CC mammogram of the left breast. Patient age 31.
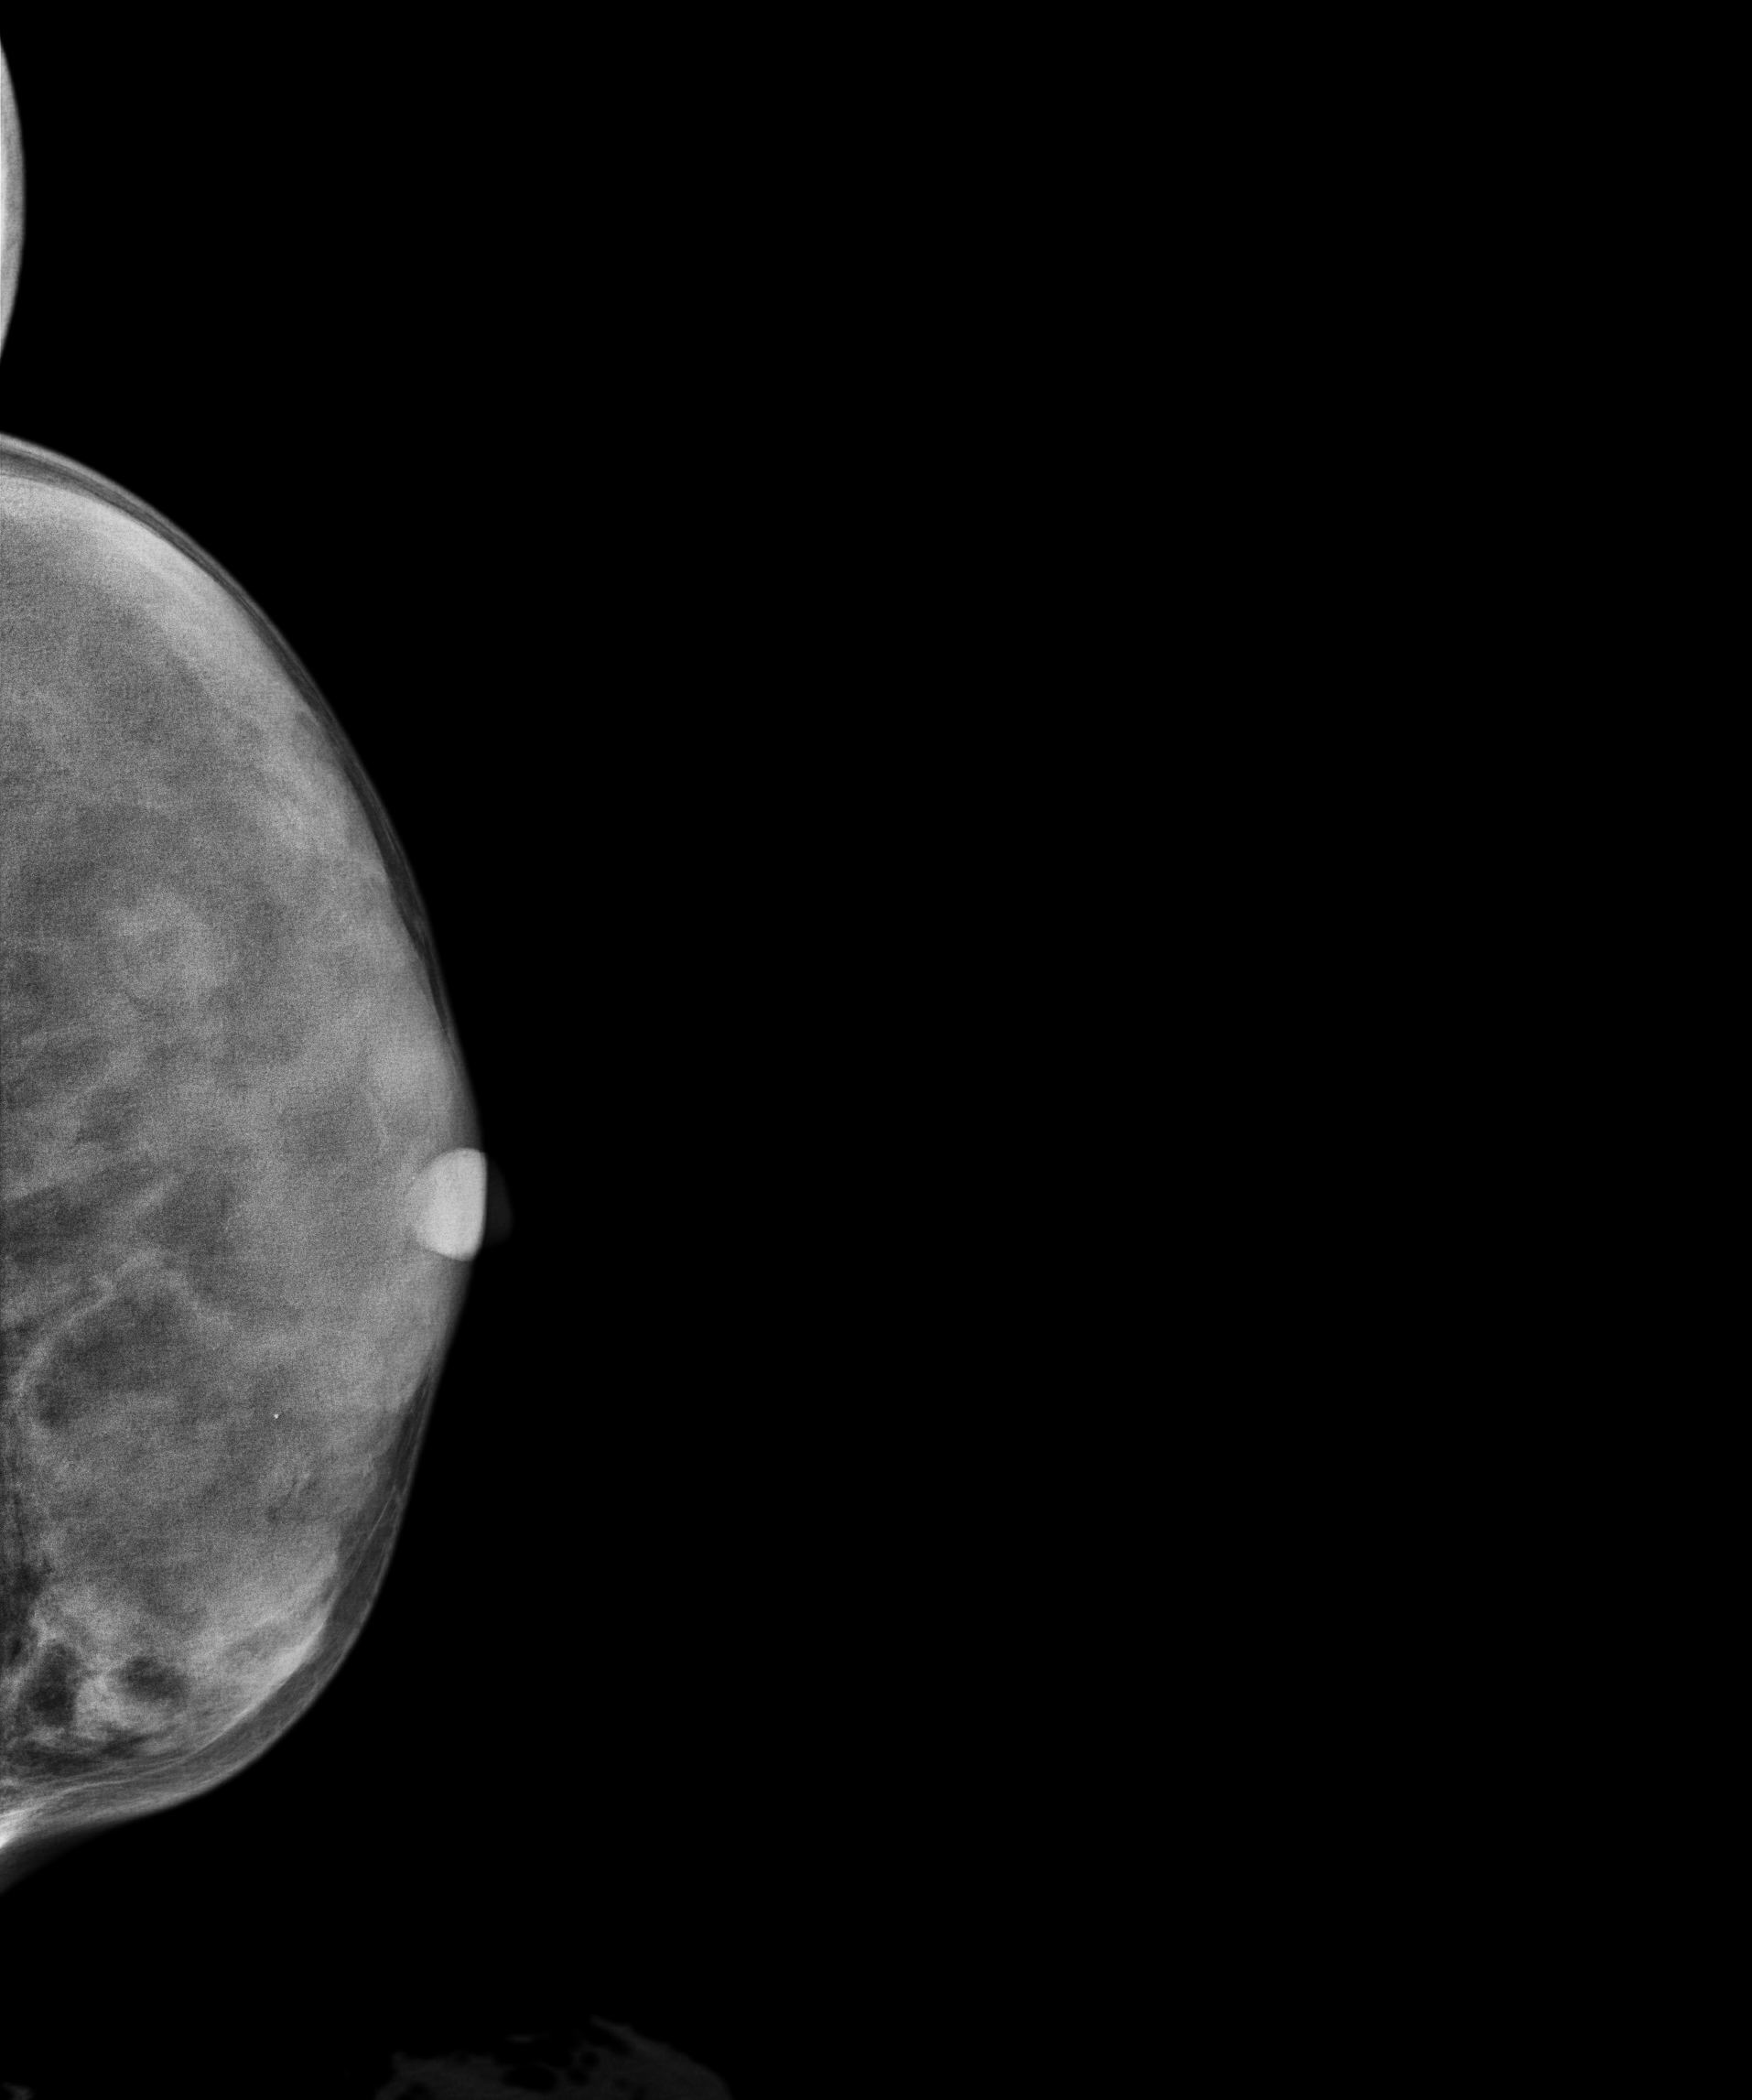
Contralateral breast — no documented abnormality on this side.